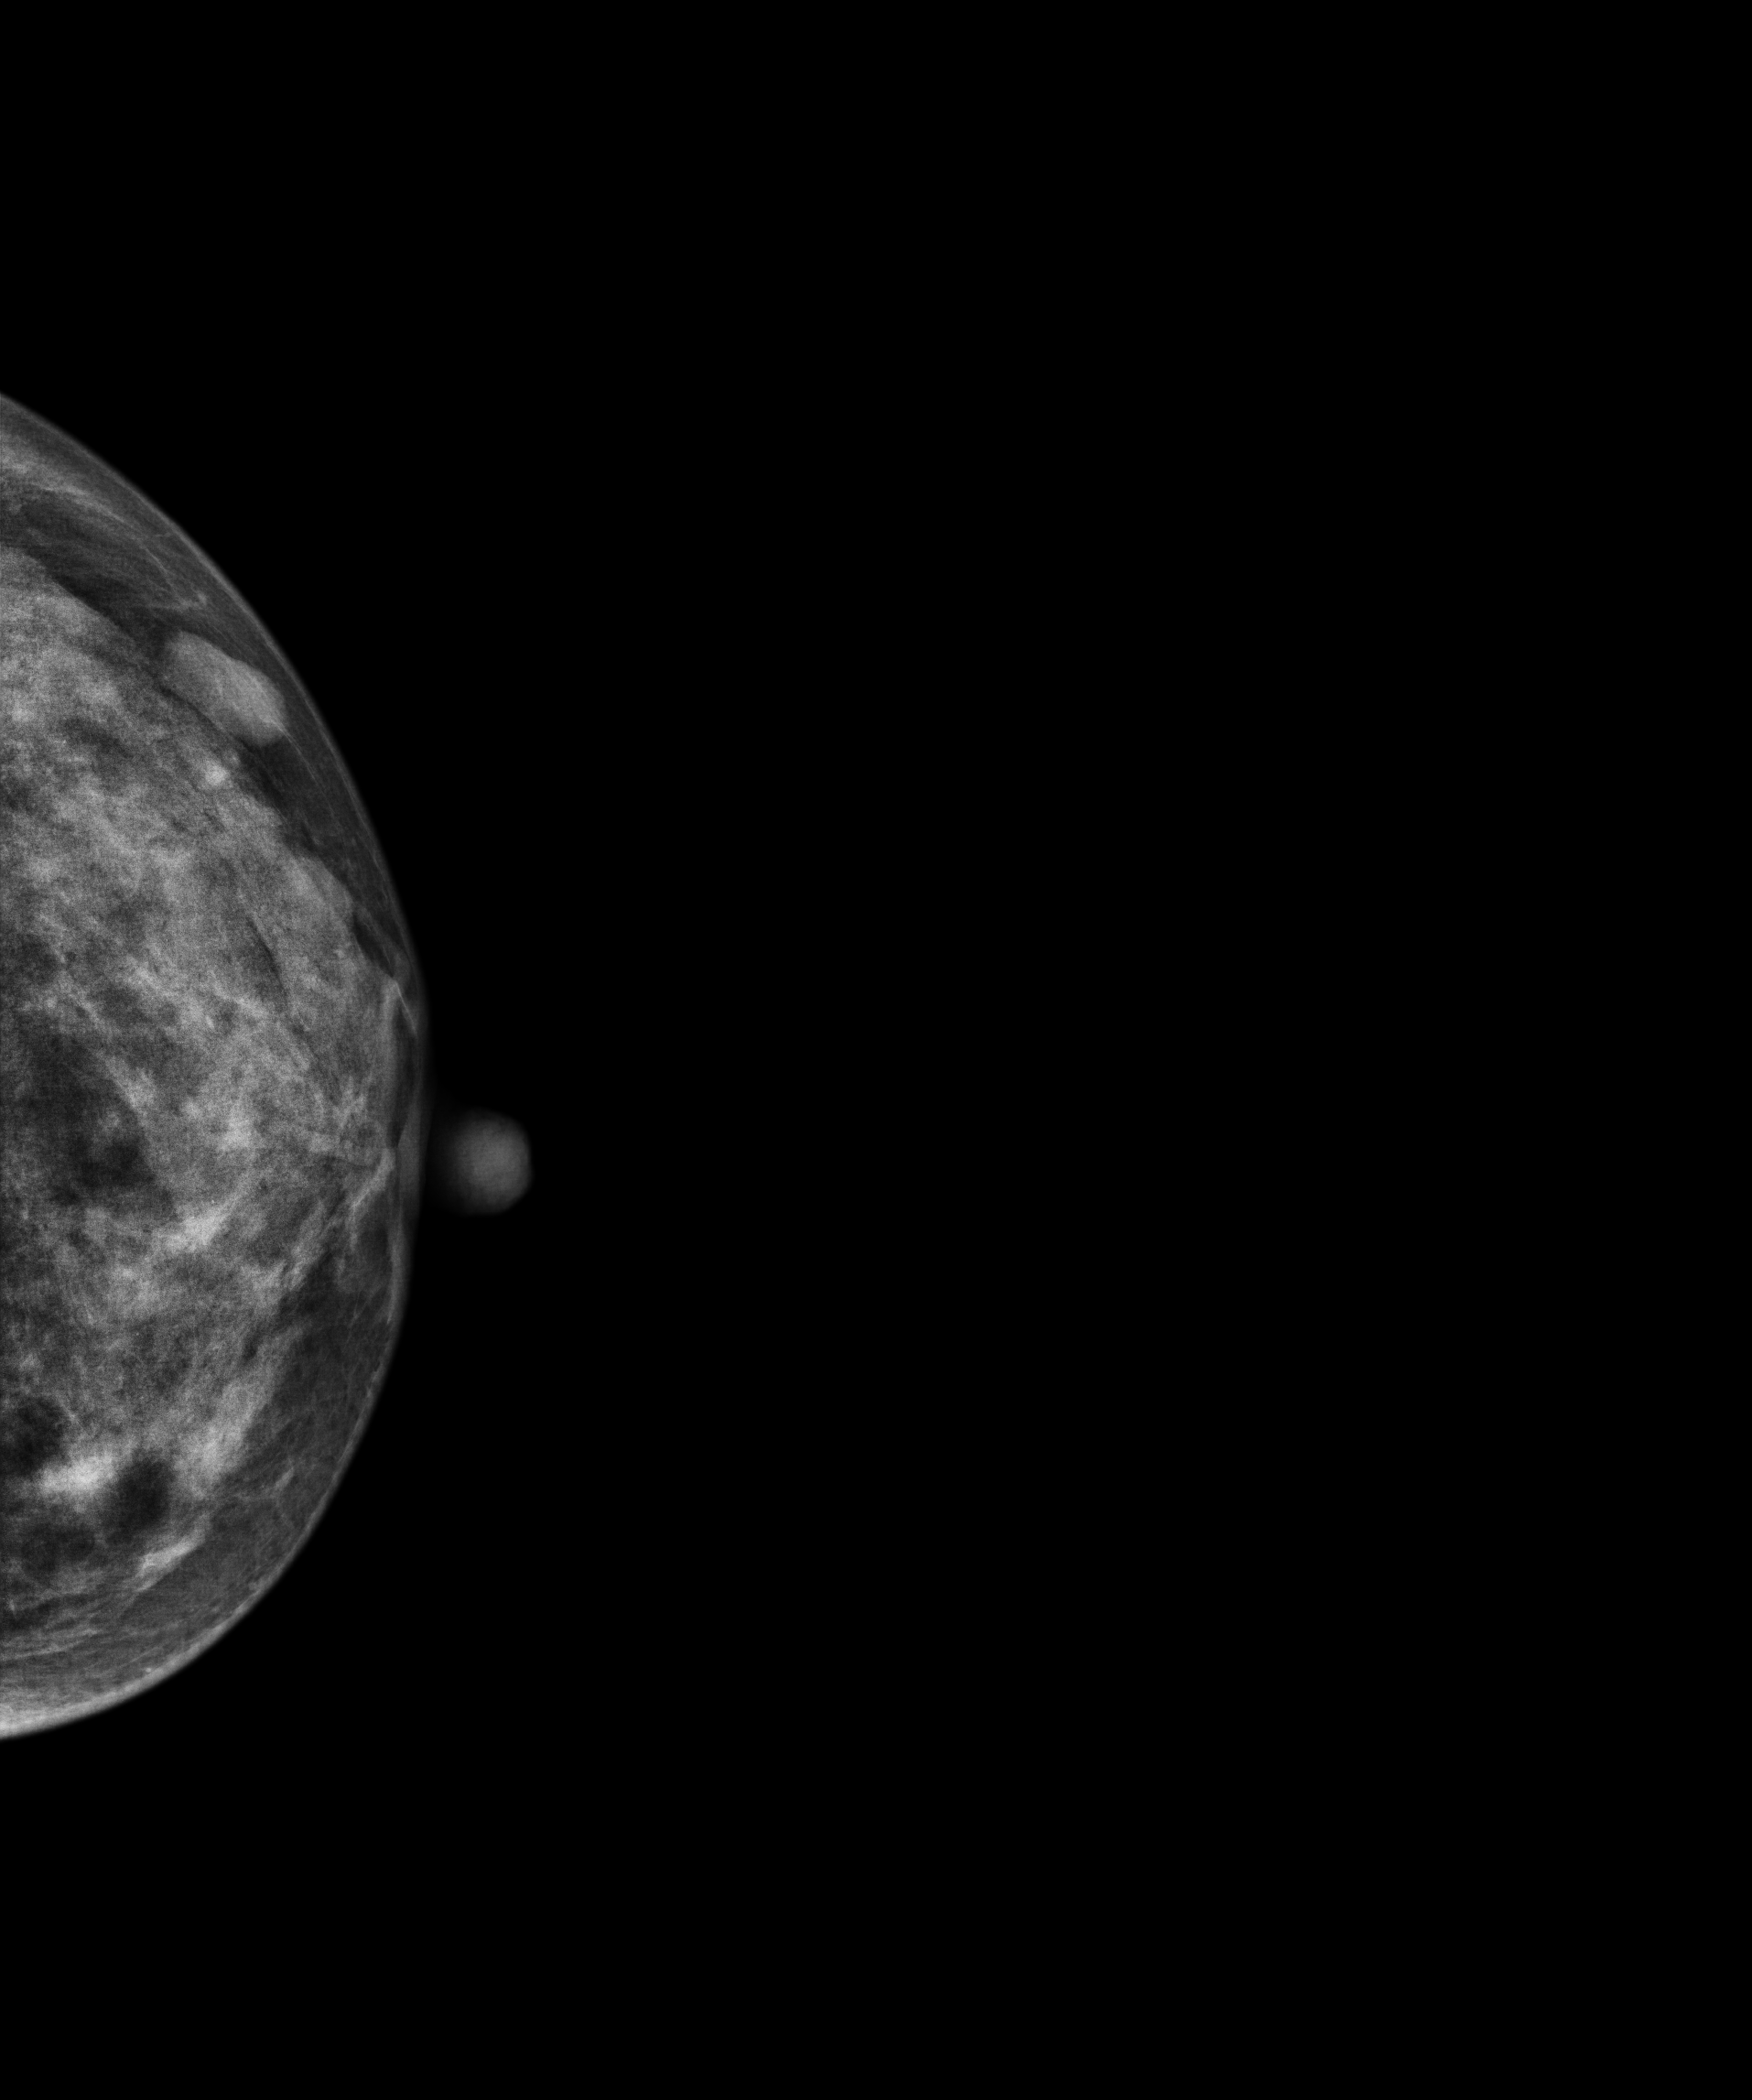
Mammogram, left breast, CC view. 29-year-old patient.
This breast has a mass, biopsy-confirmed benign.